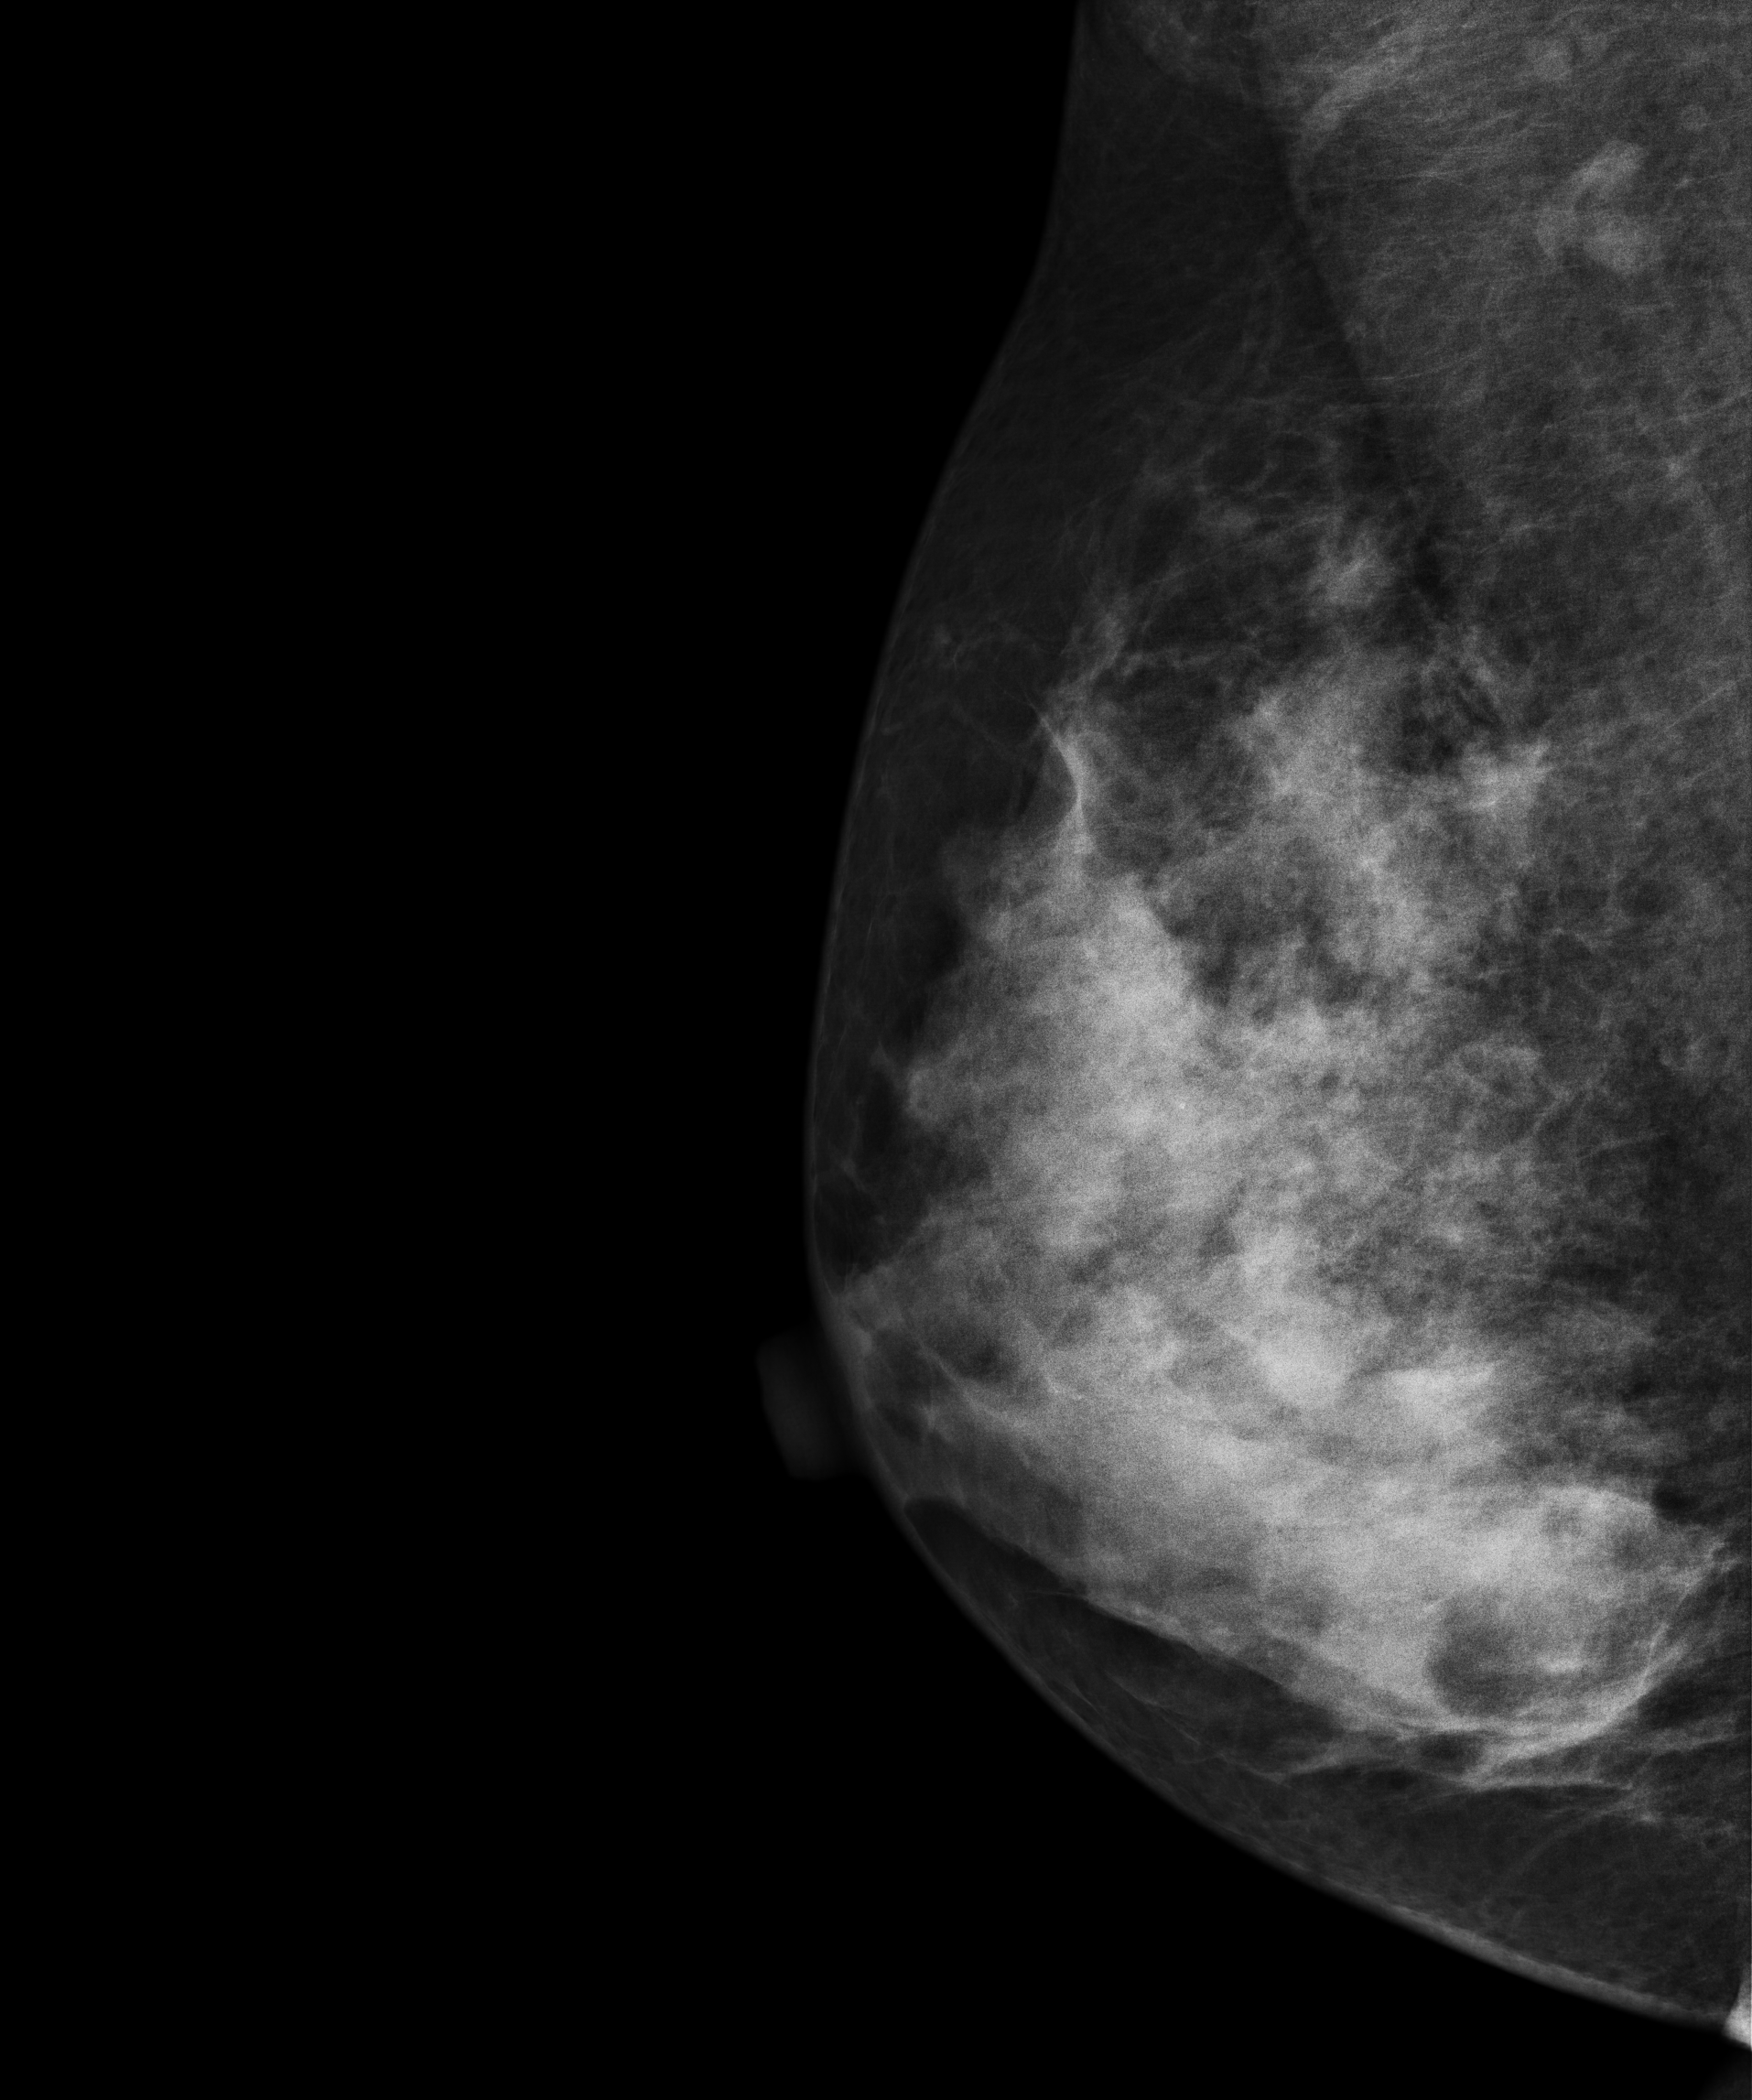
Mammogram — right MLO. 44-year-old patient.
This breast has a mass and calcifications, biopsy-proven benign.